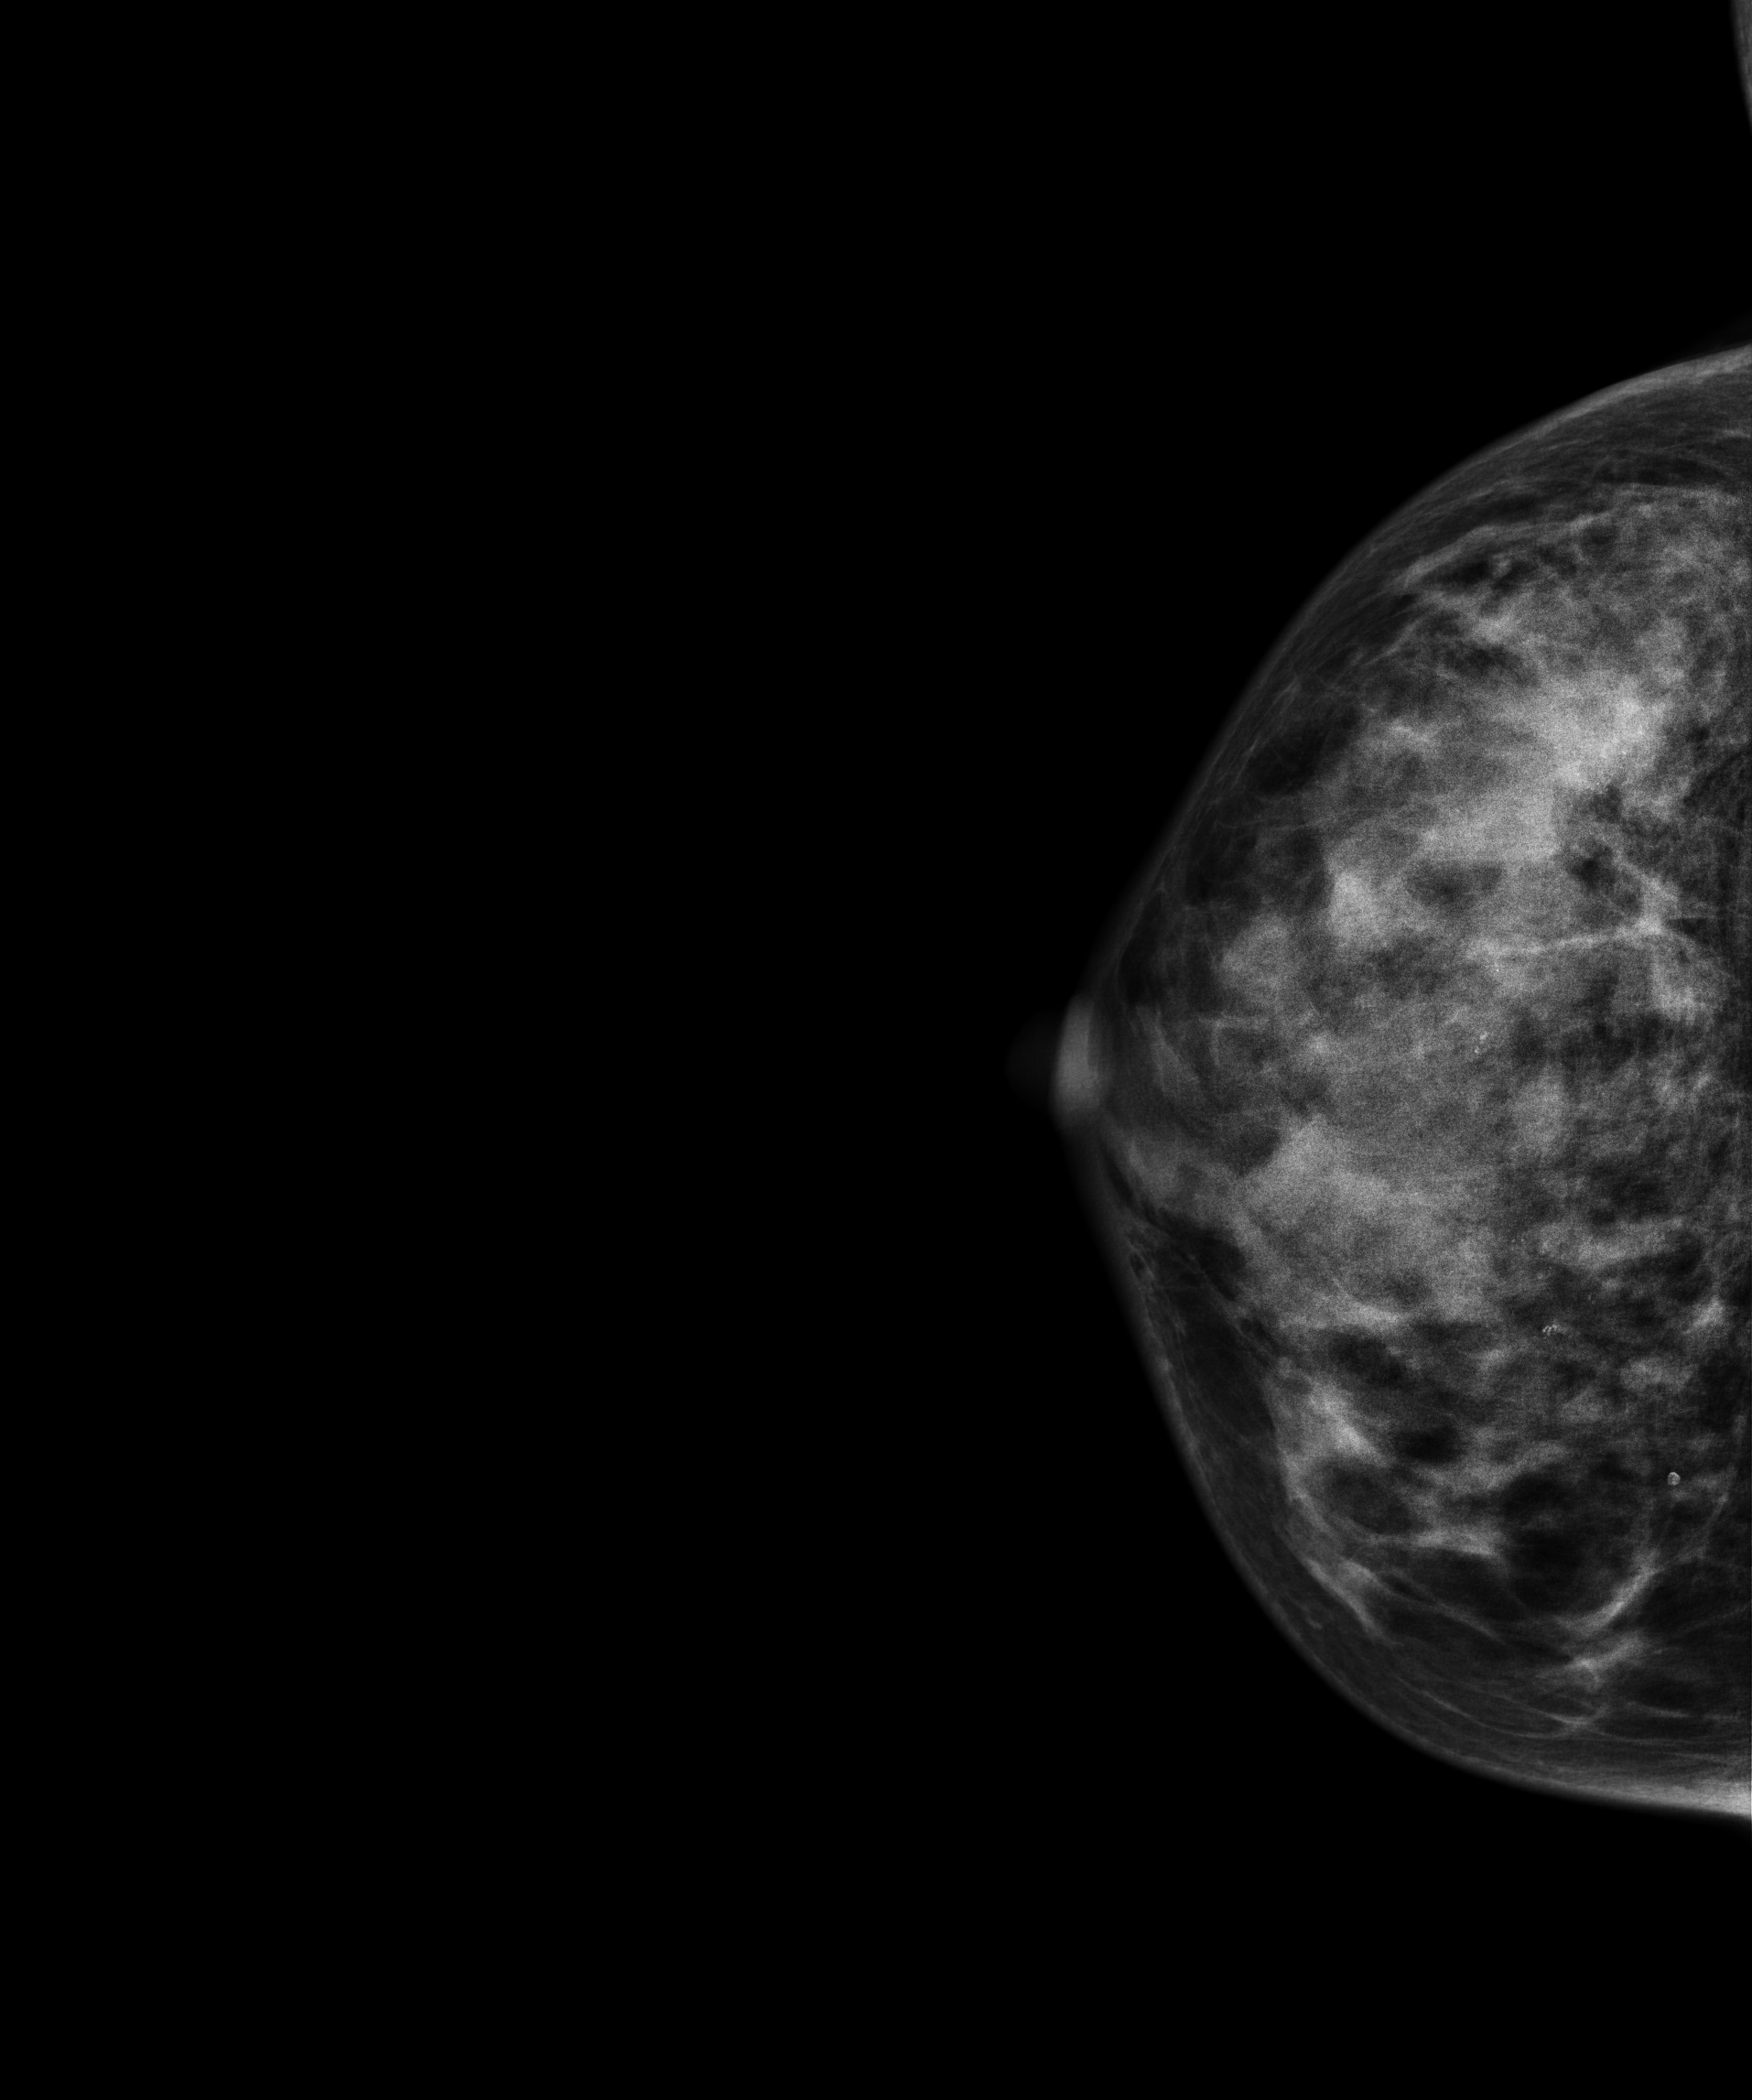
Mammogram, right breast, cranio-caudal view. 32 y/o patient.
This breast has calcifications, biopsy-proven malignant. Molecular subtype: HER2-enriched.